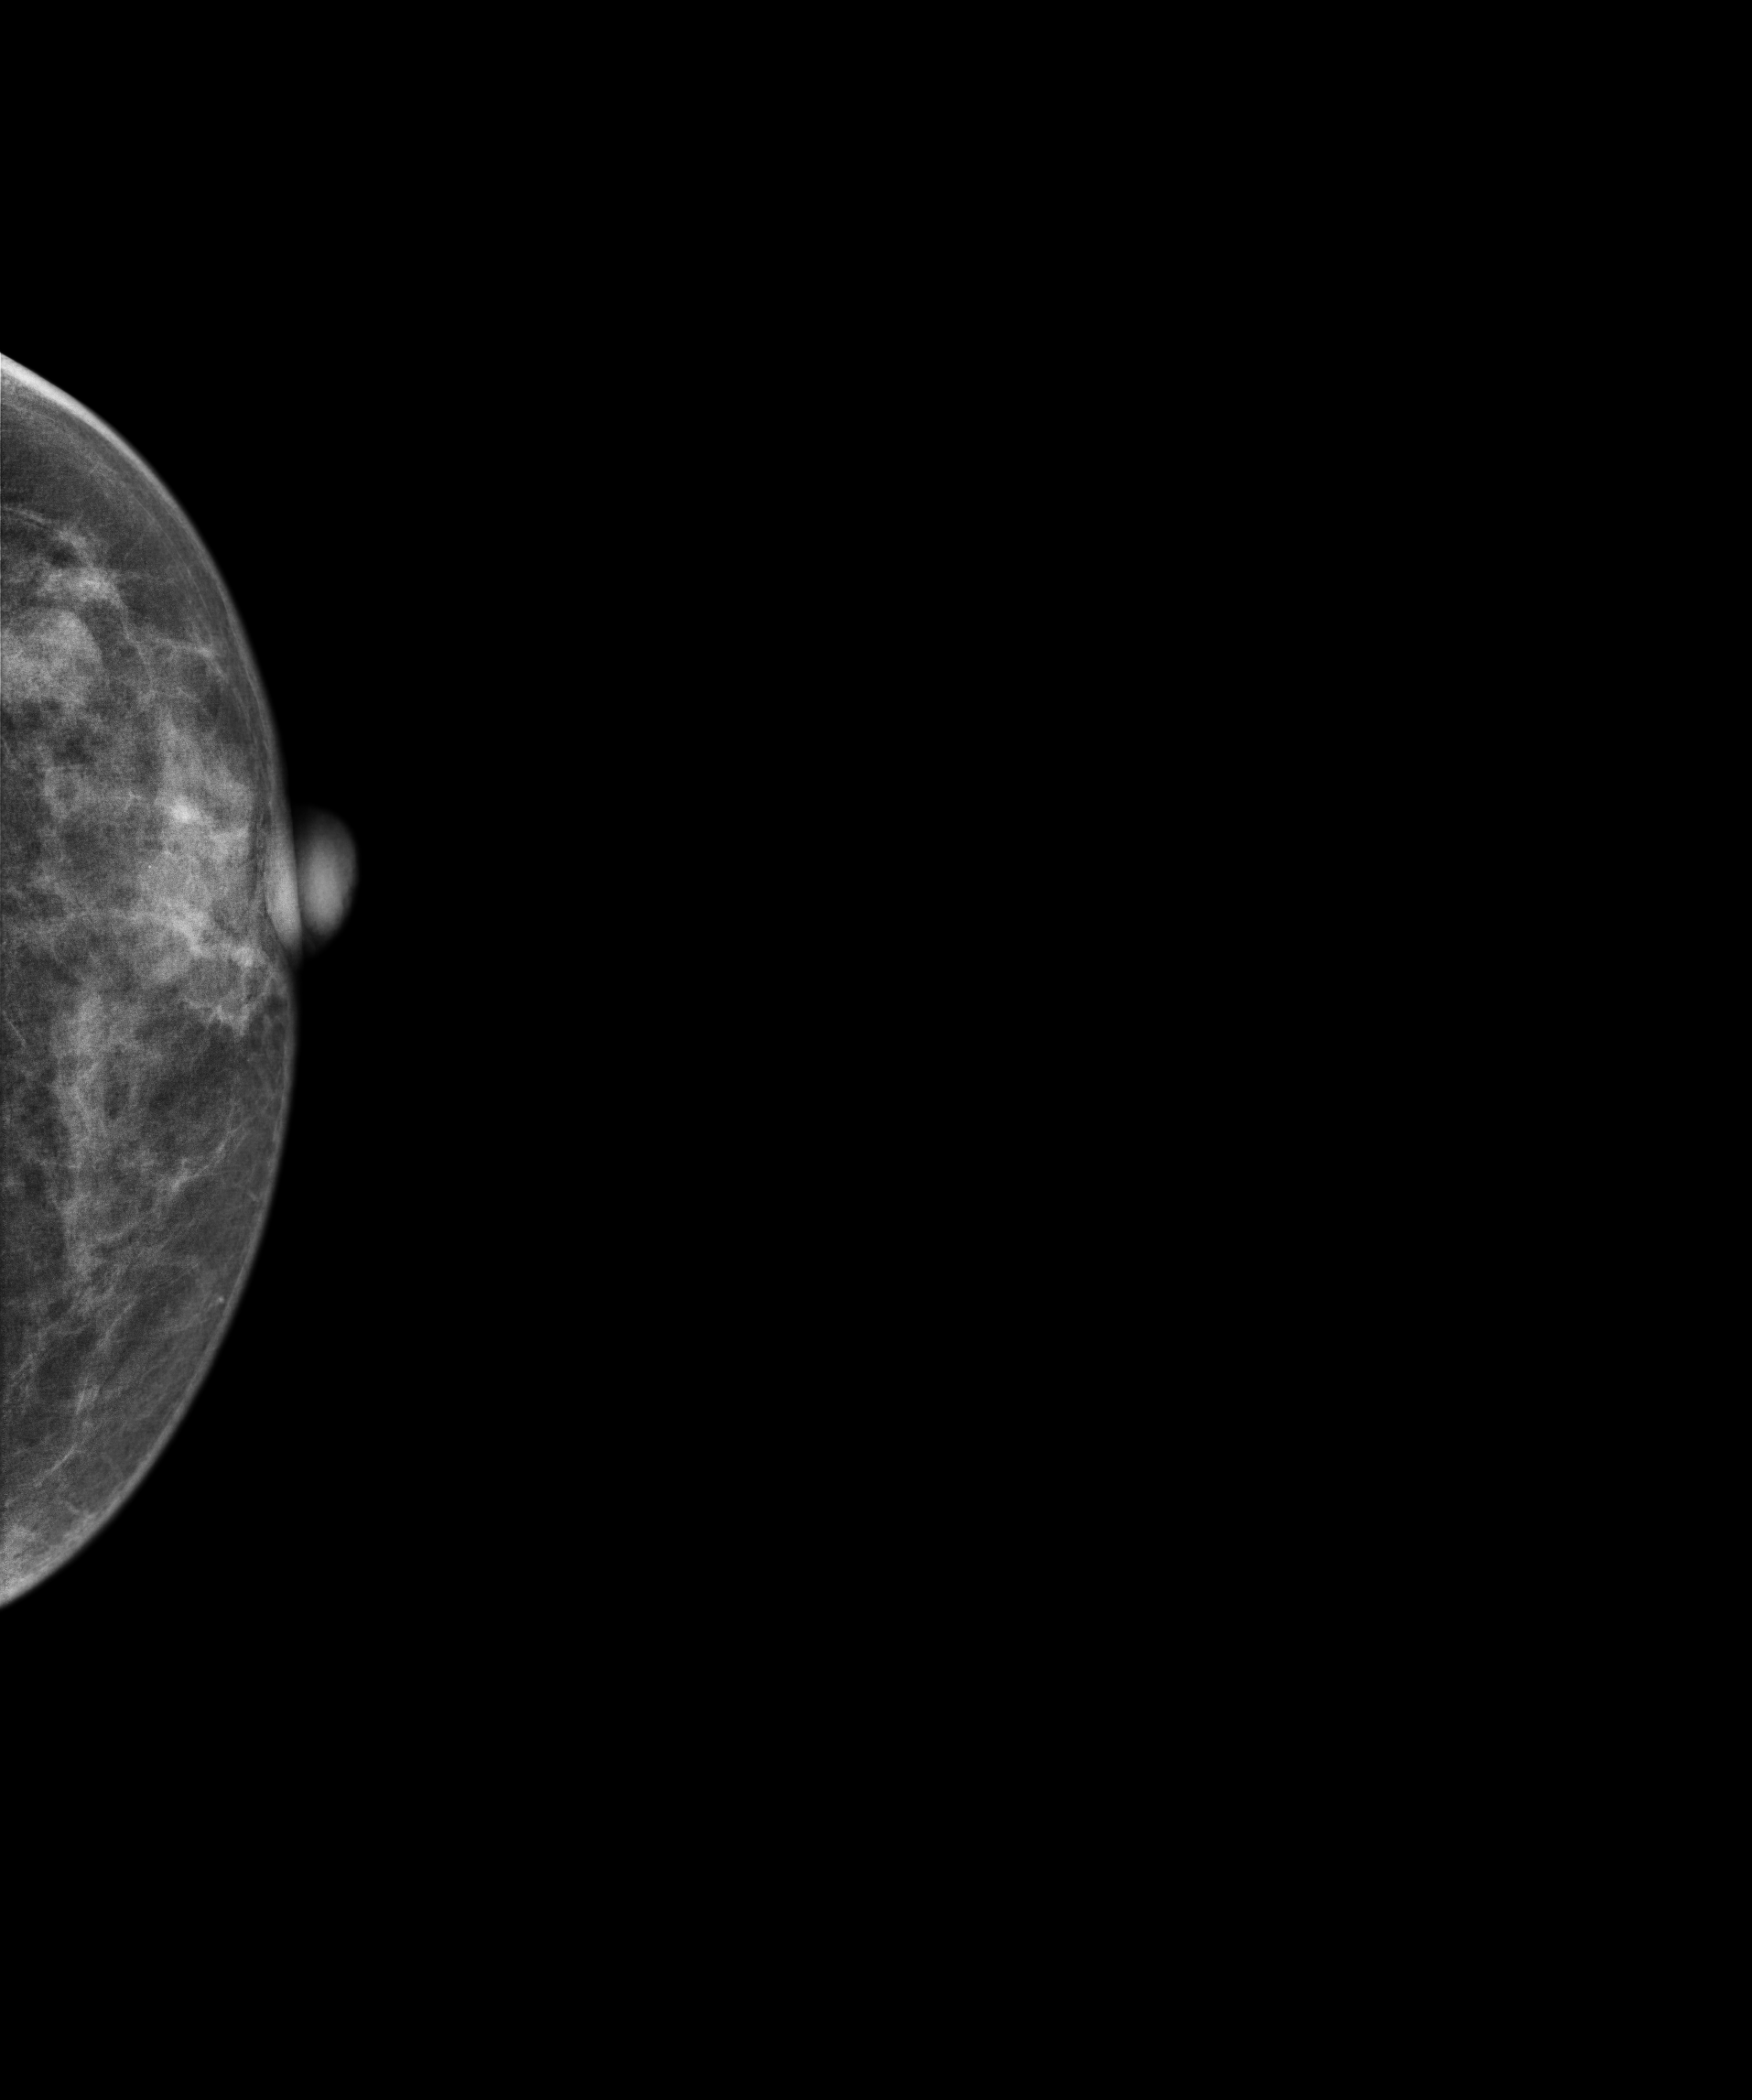
Cranio-caudal mammogram of the left breast. 46-year-old patient.
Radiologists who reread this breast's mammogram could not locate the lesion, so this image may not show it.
This breast has a mass, pathology-confirmed benign.